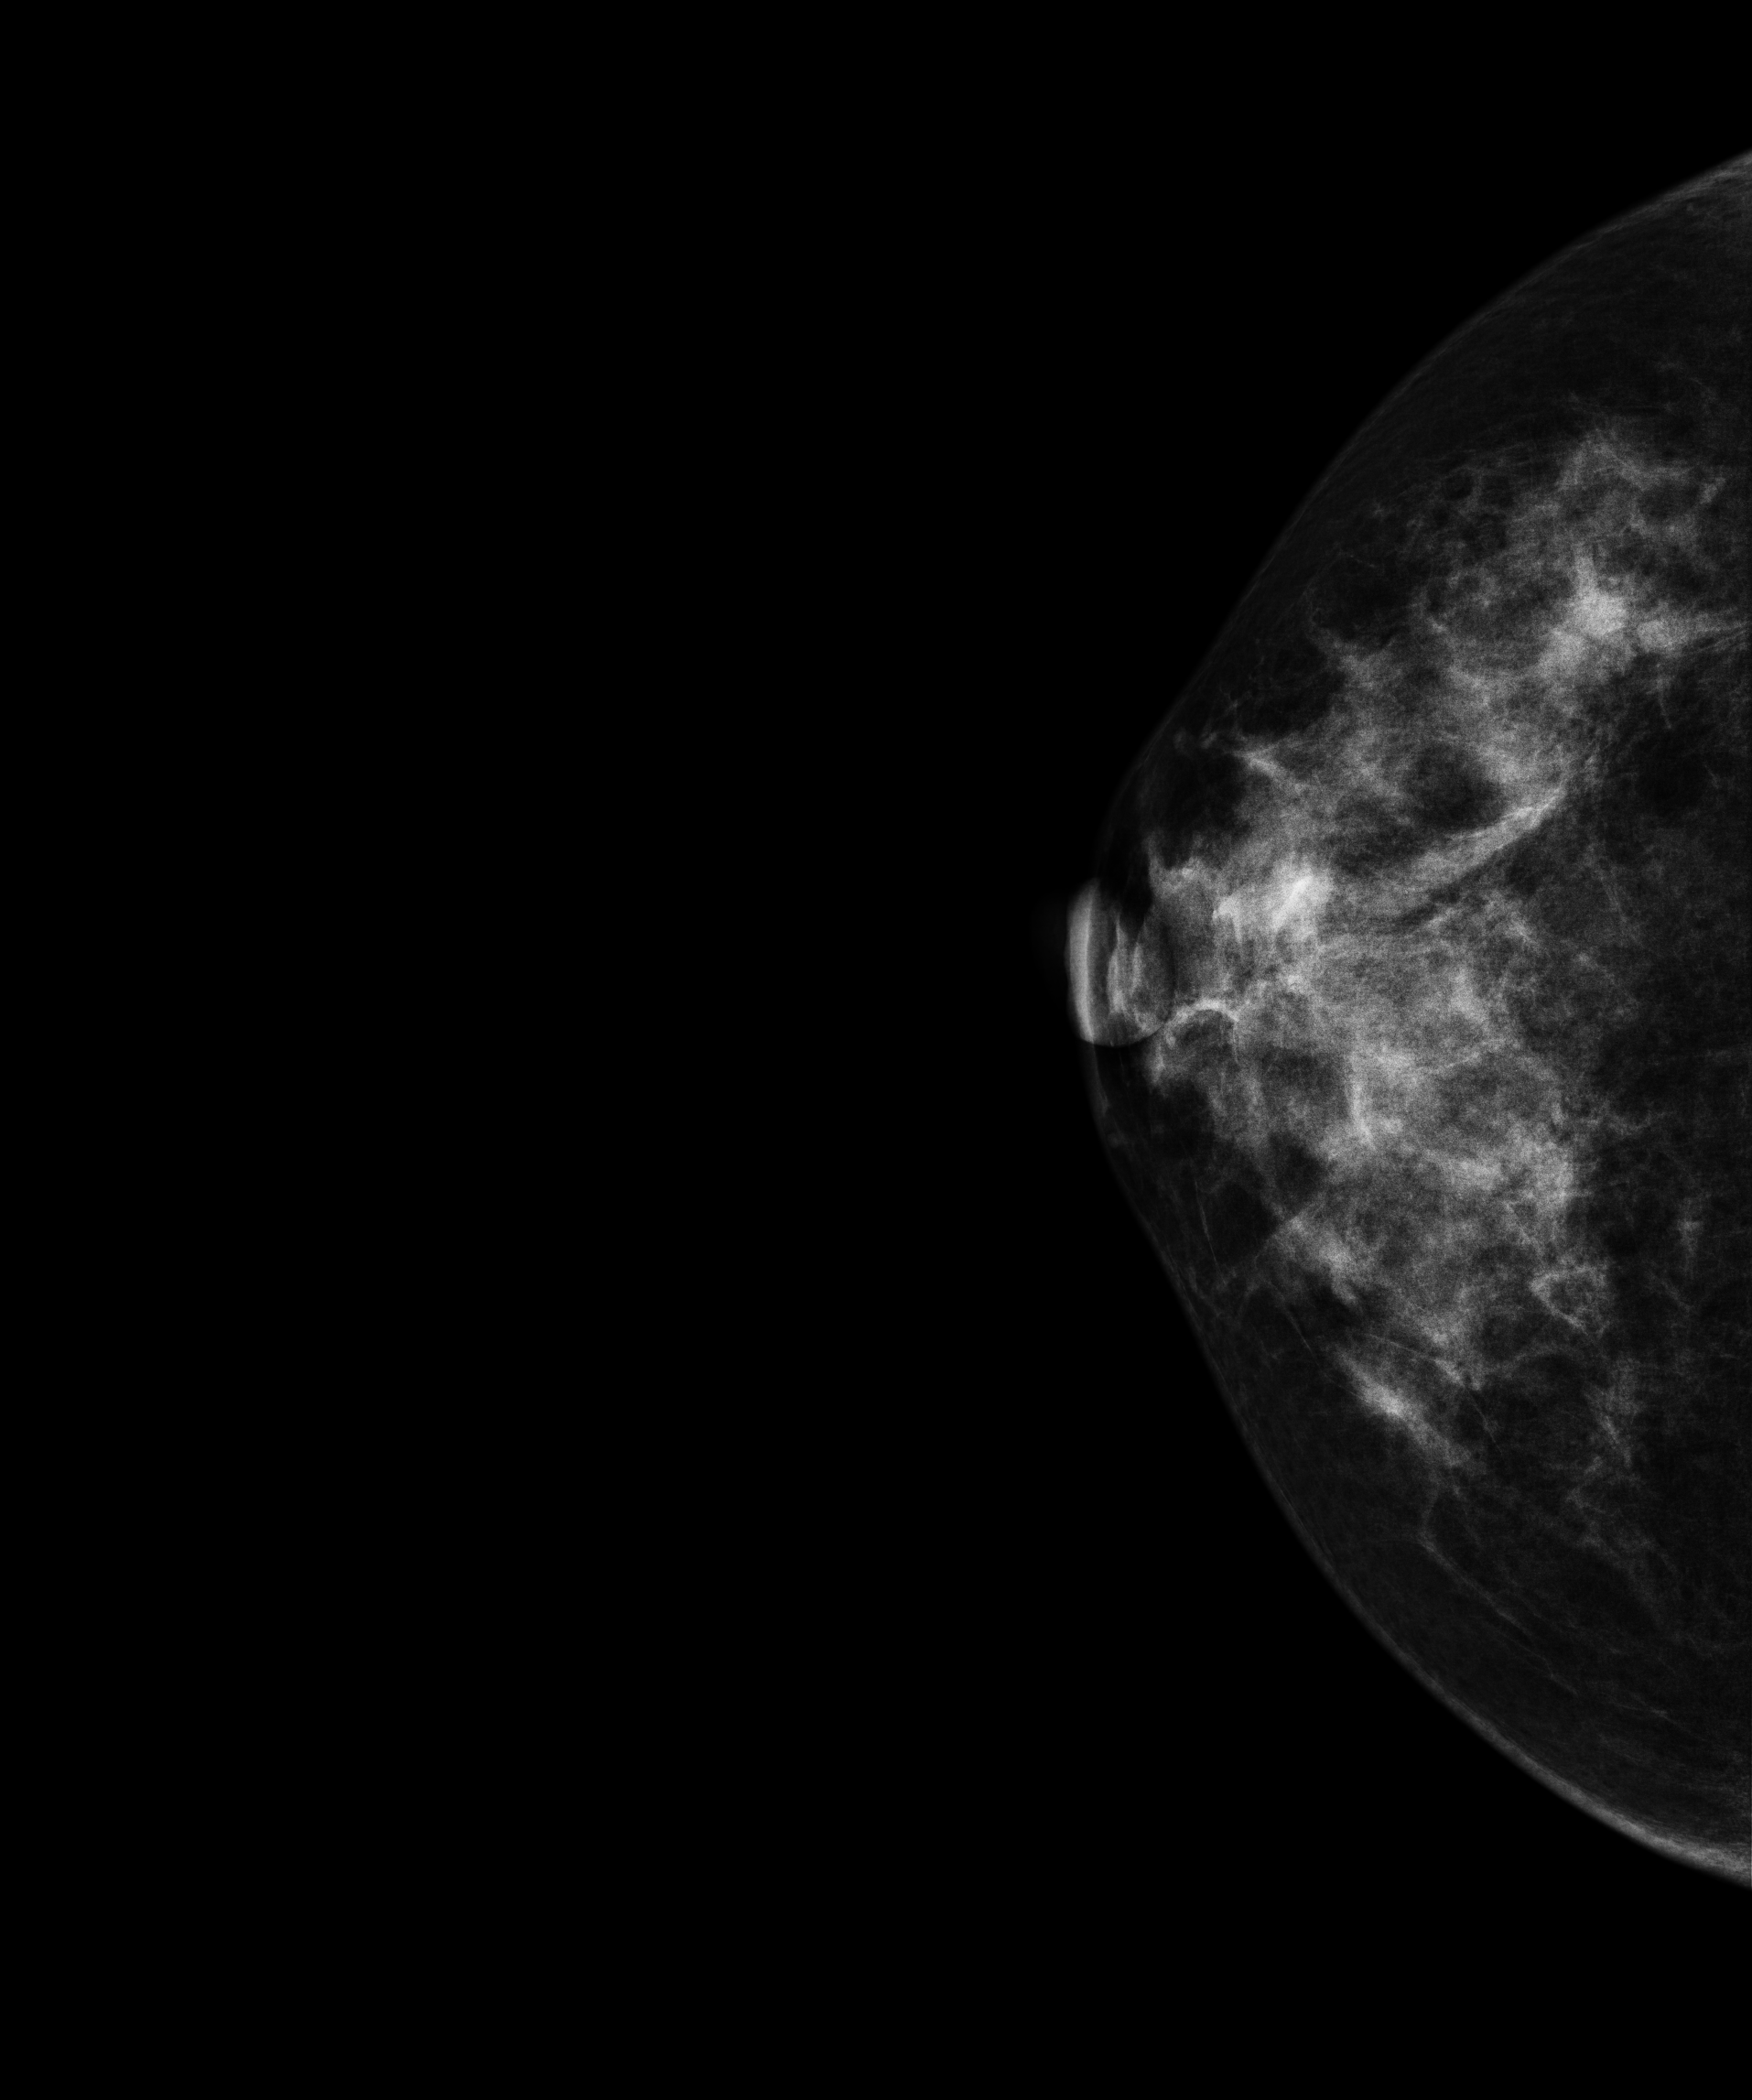
Cranio-caudal mammogram of the right breast. 47 y/o patient.
This breast has a mass, histologically confirmed malignant. Molecular subtype: luminal B.